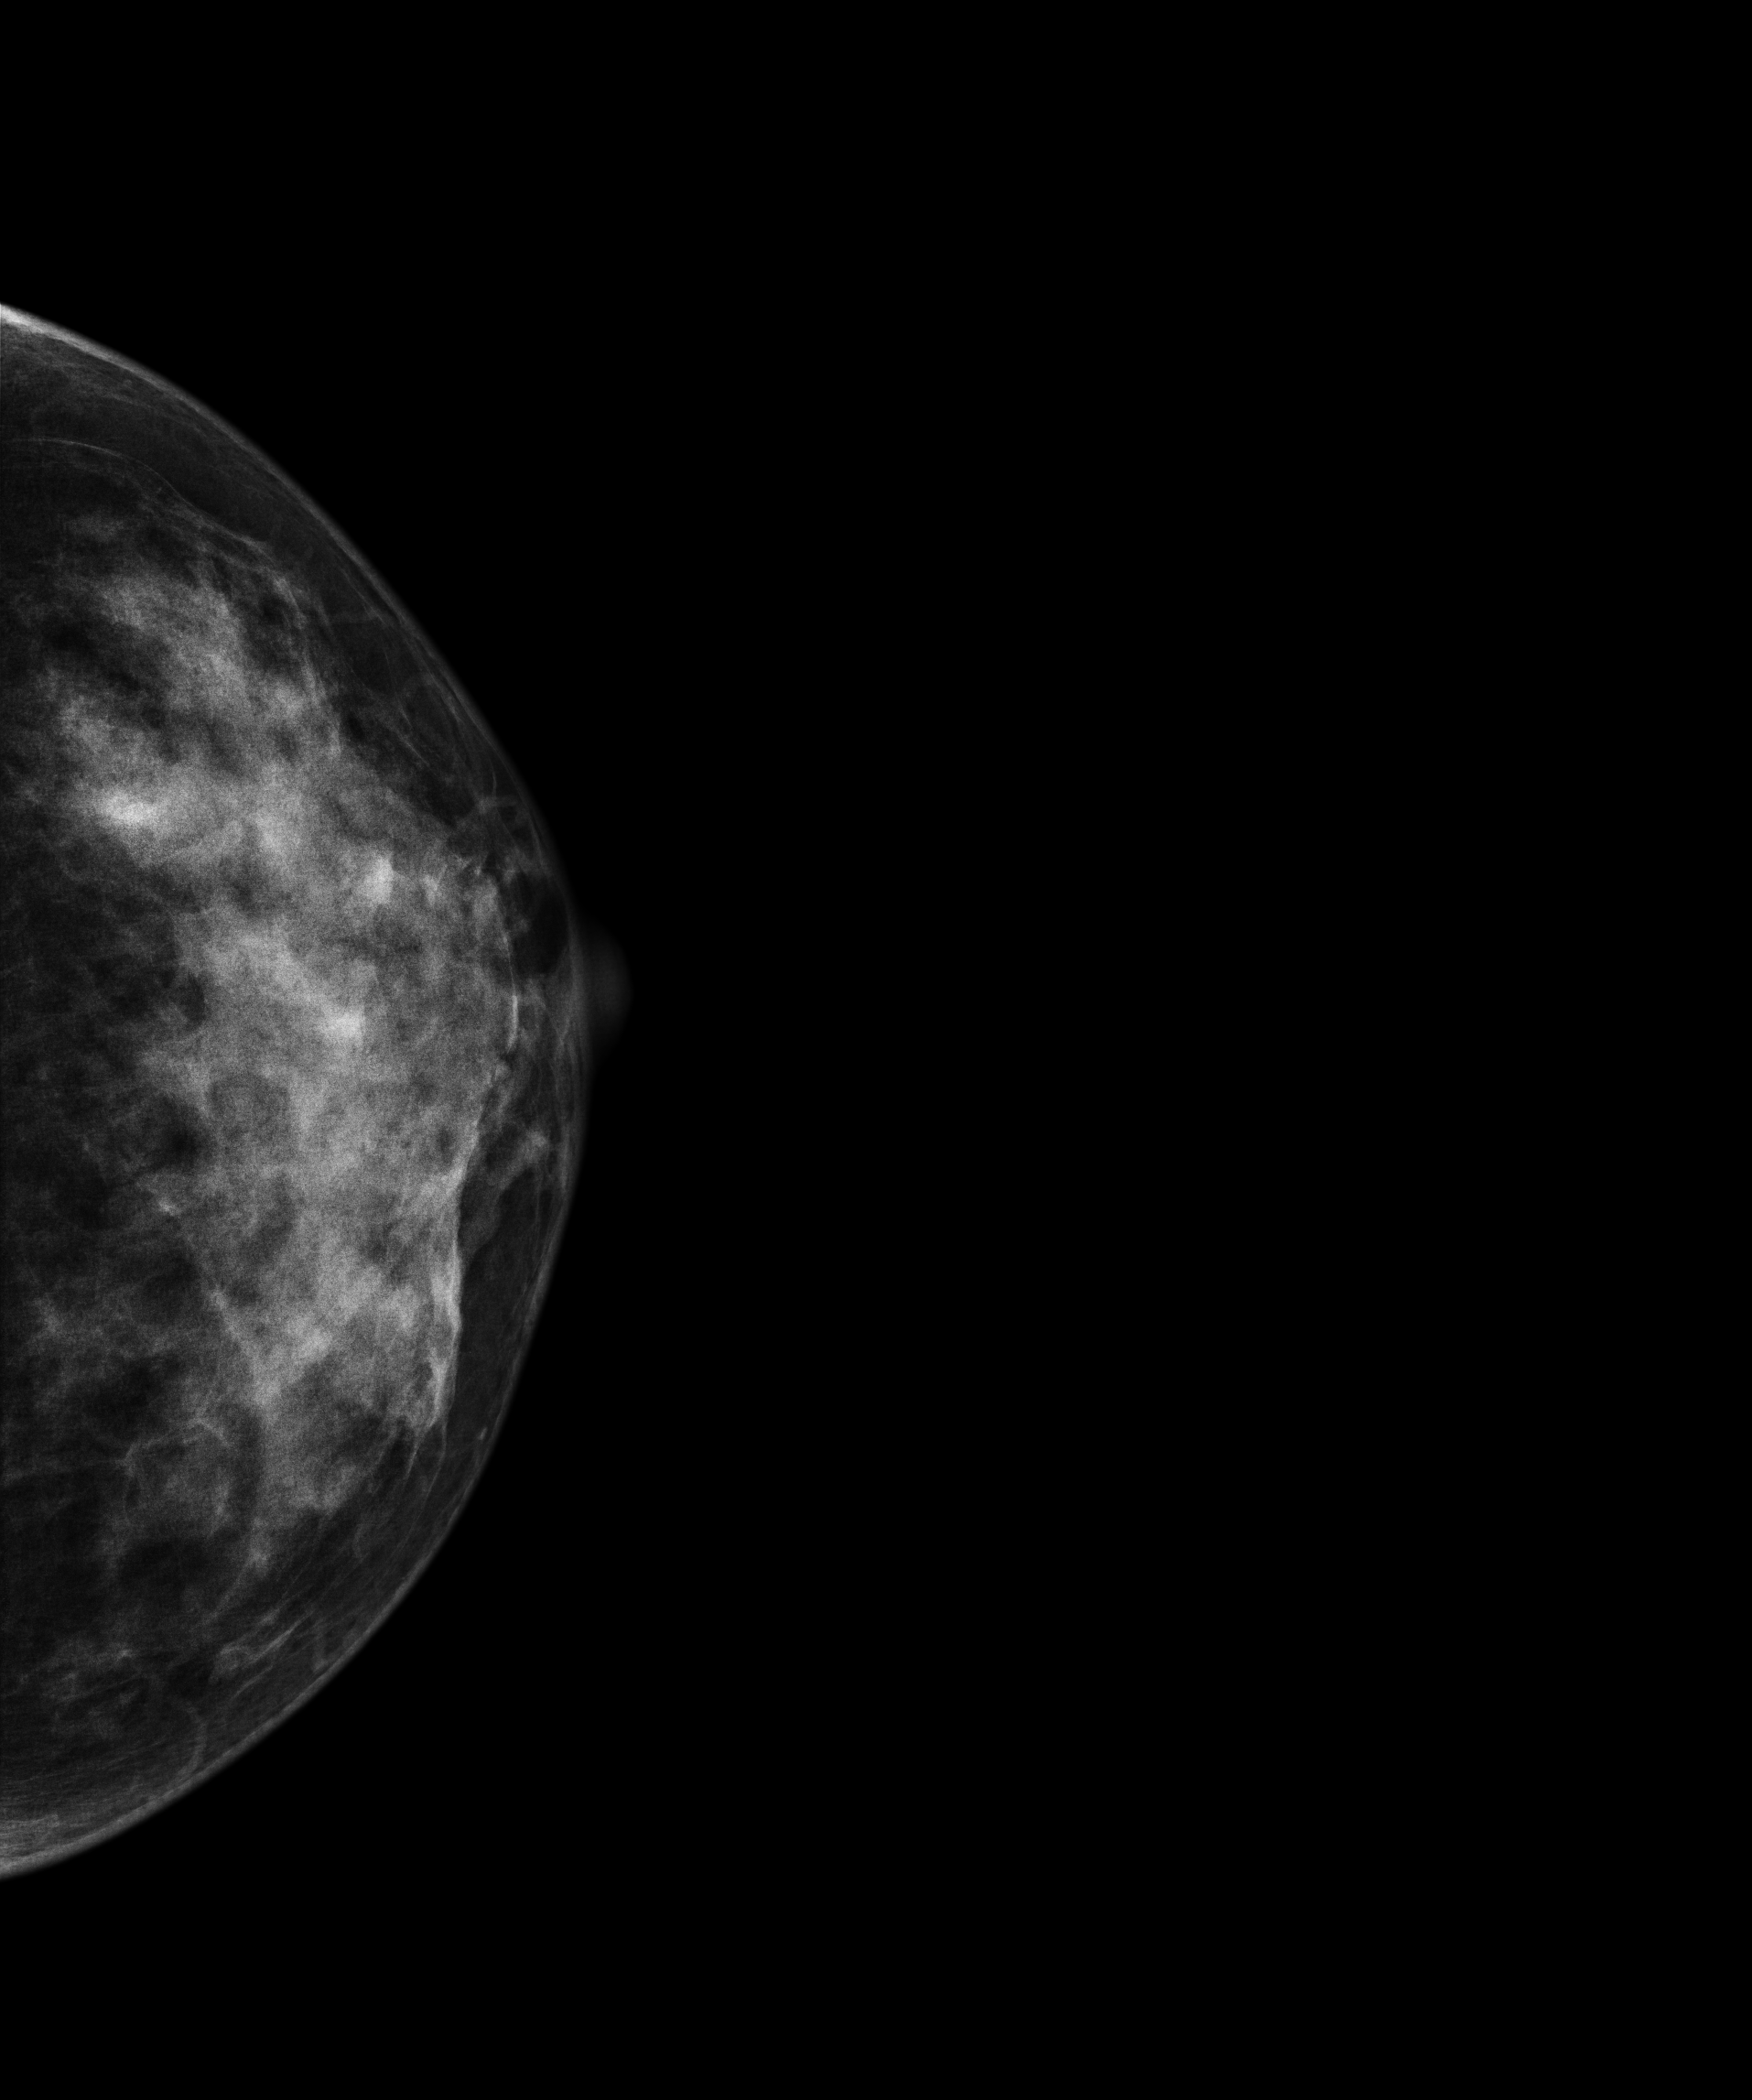
Mammogram, left breast, cranio-caudal view. Patient age 41.
This breast has a mass, biopsy-proven benign.